MLO mammogram of the left breast. 39 y/o patient.
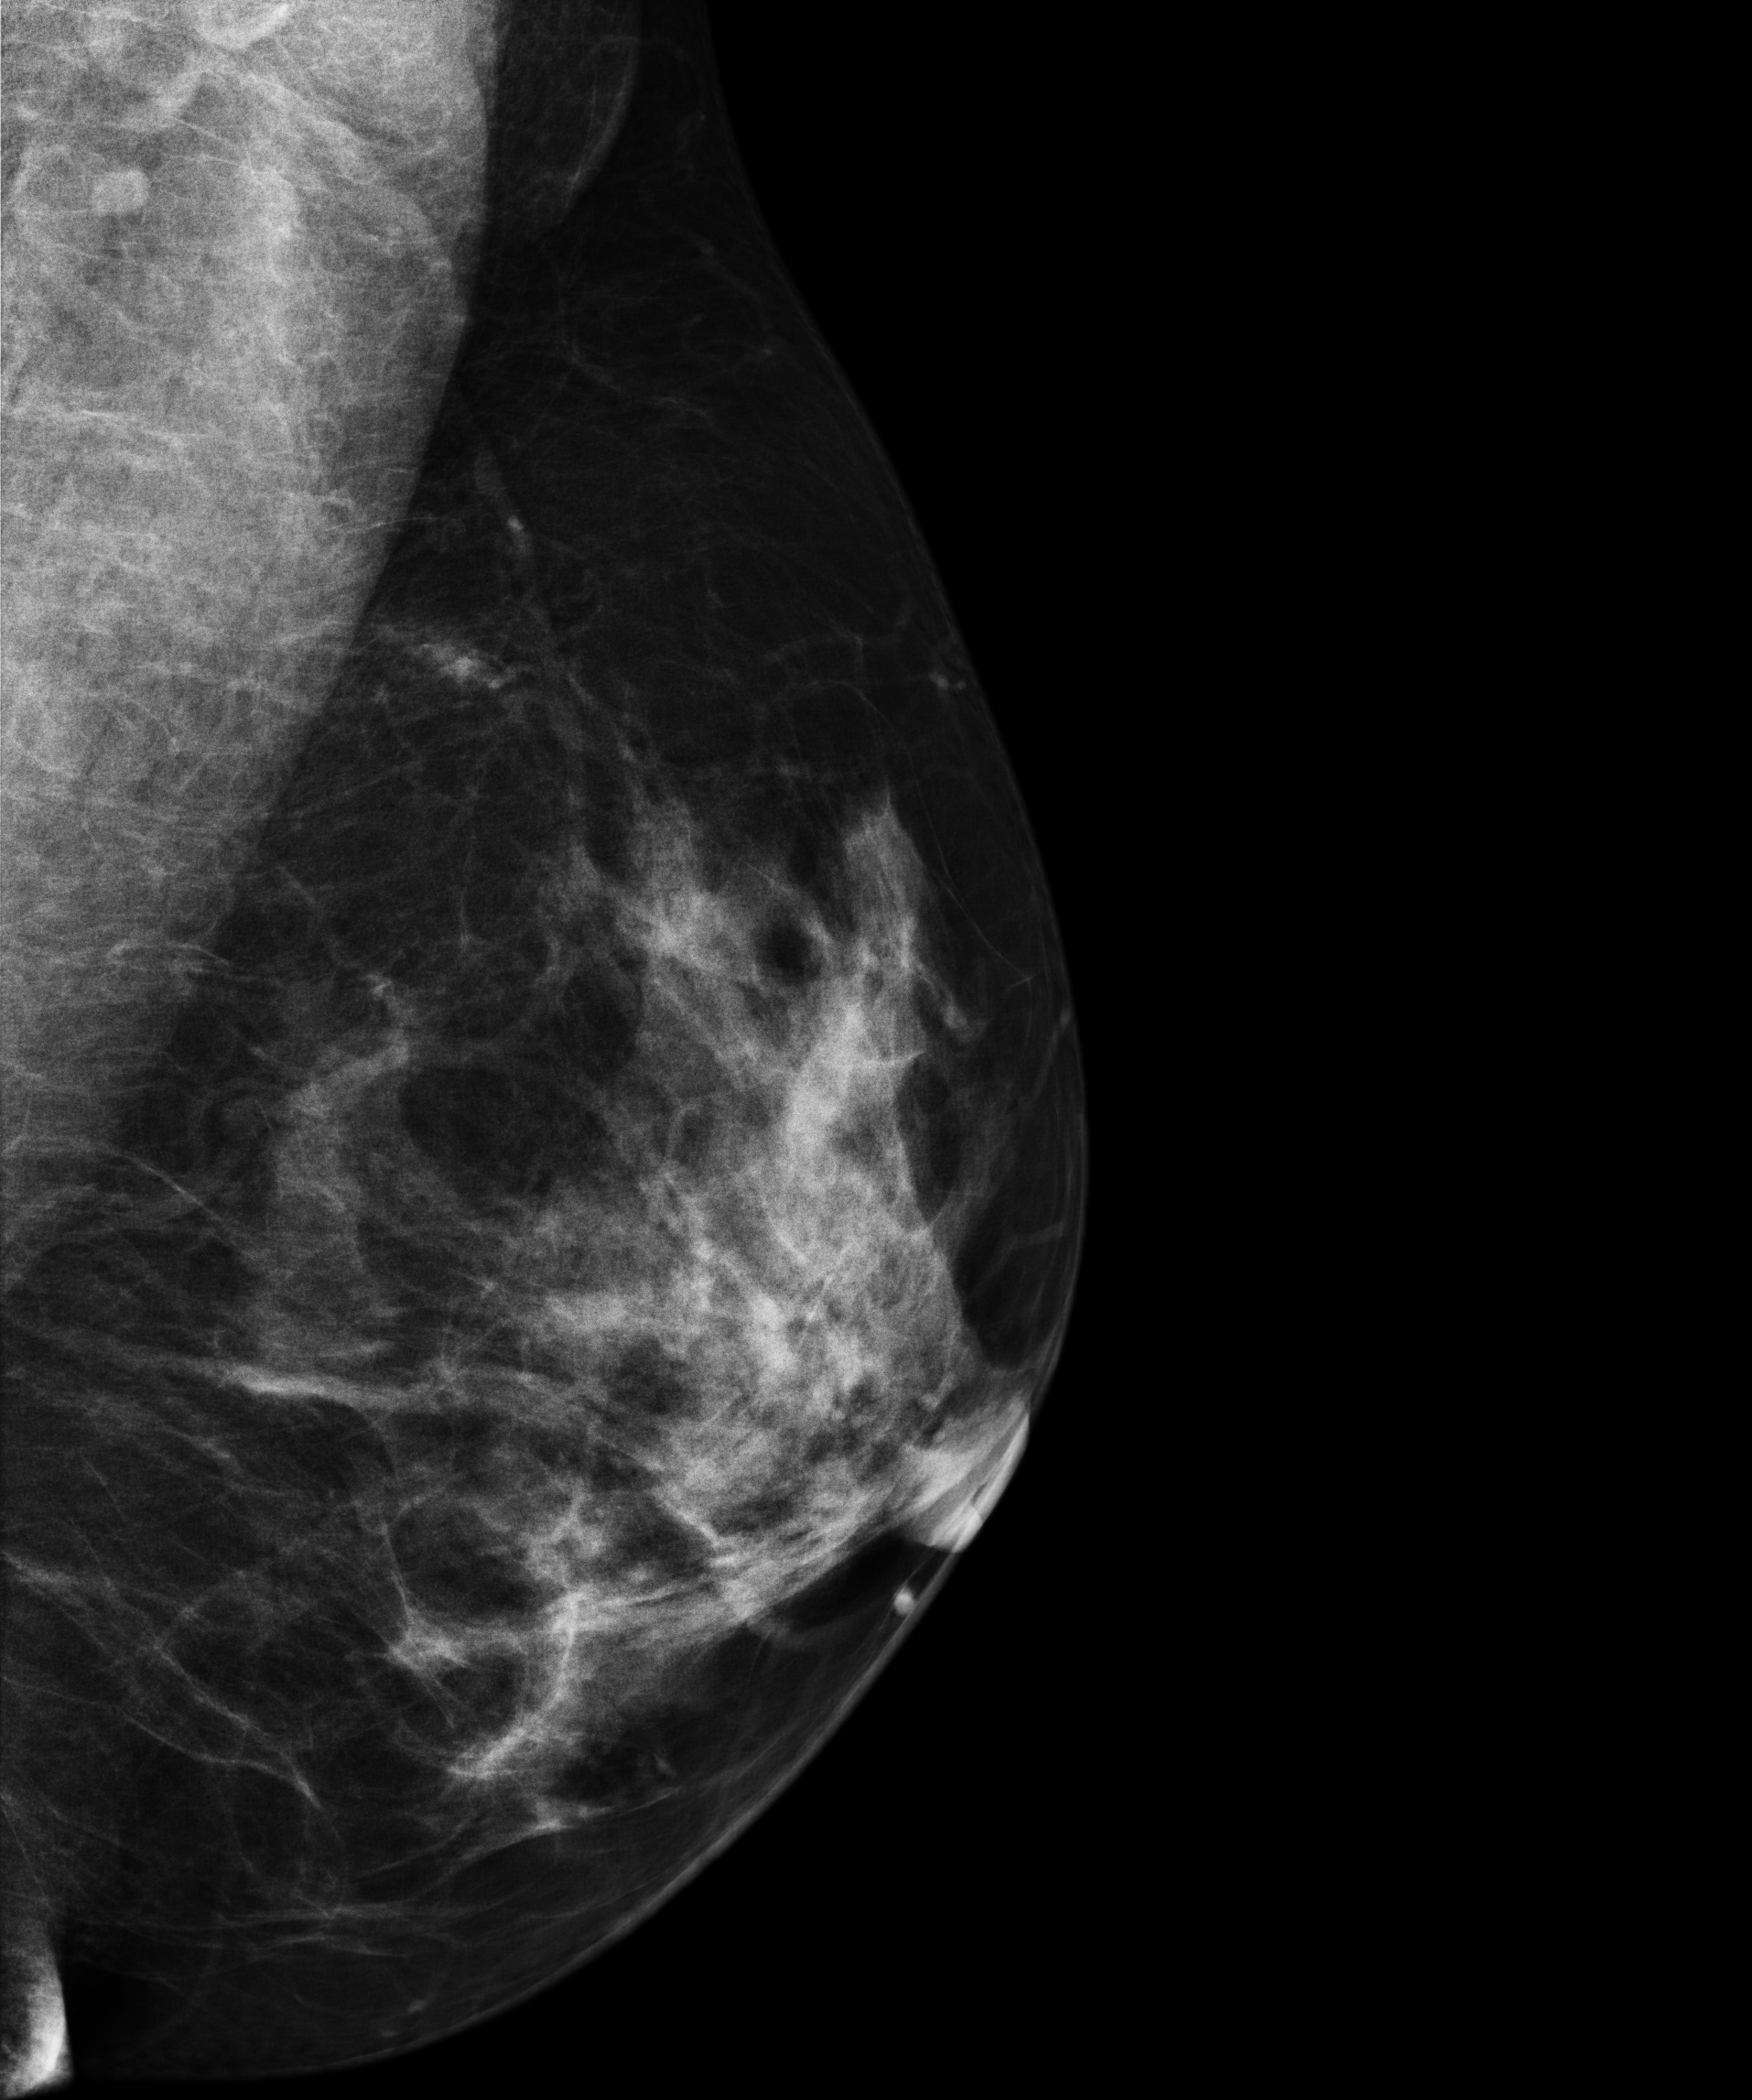
Contralateral breast — no documented abnormality on this side.